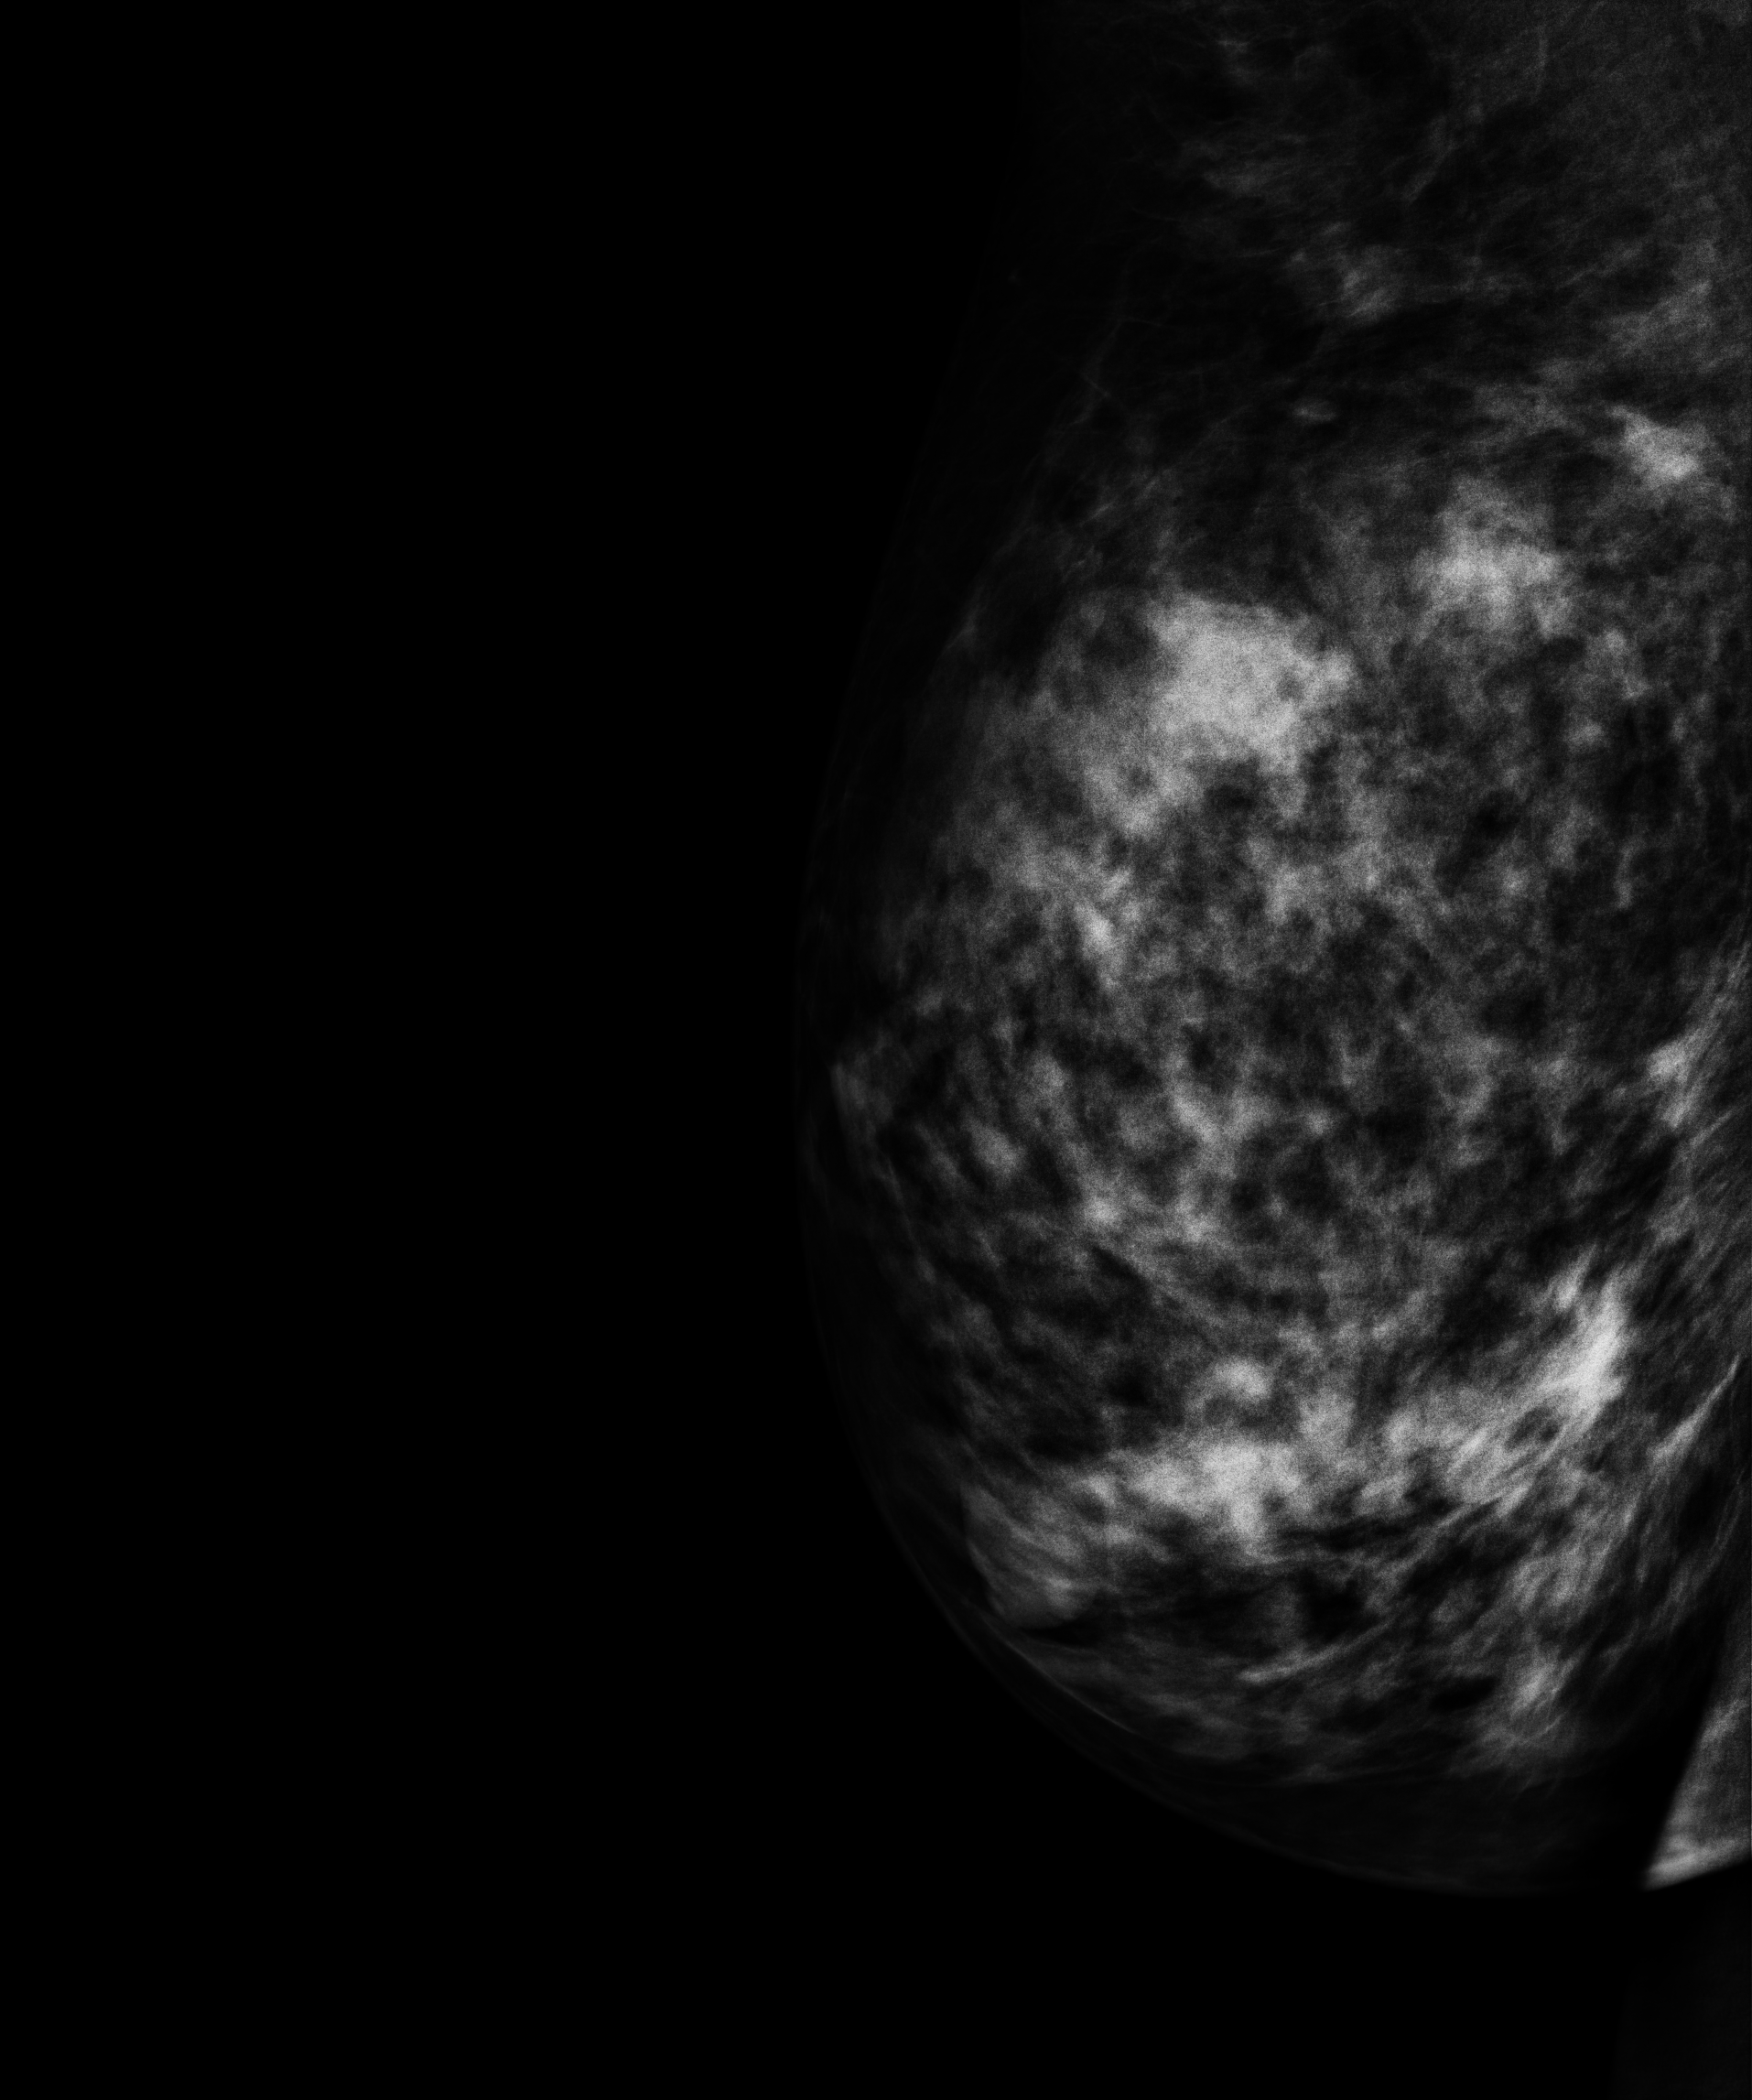
Digital mammography. Right breast, medio-lateral oblique projection. 60-year-old patient.
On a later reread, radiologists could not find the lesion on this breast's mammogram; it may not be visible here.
This breast has a mass, biopsy-confirmed benign.